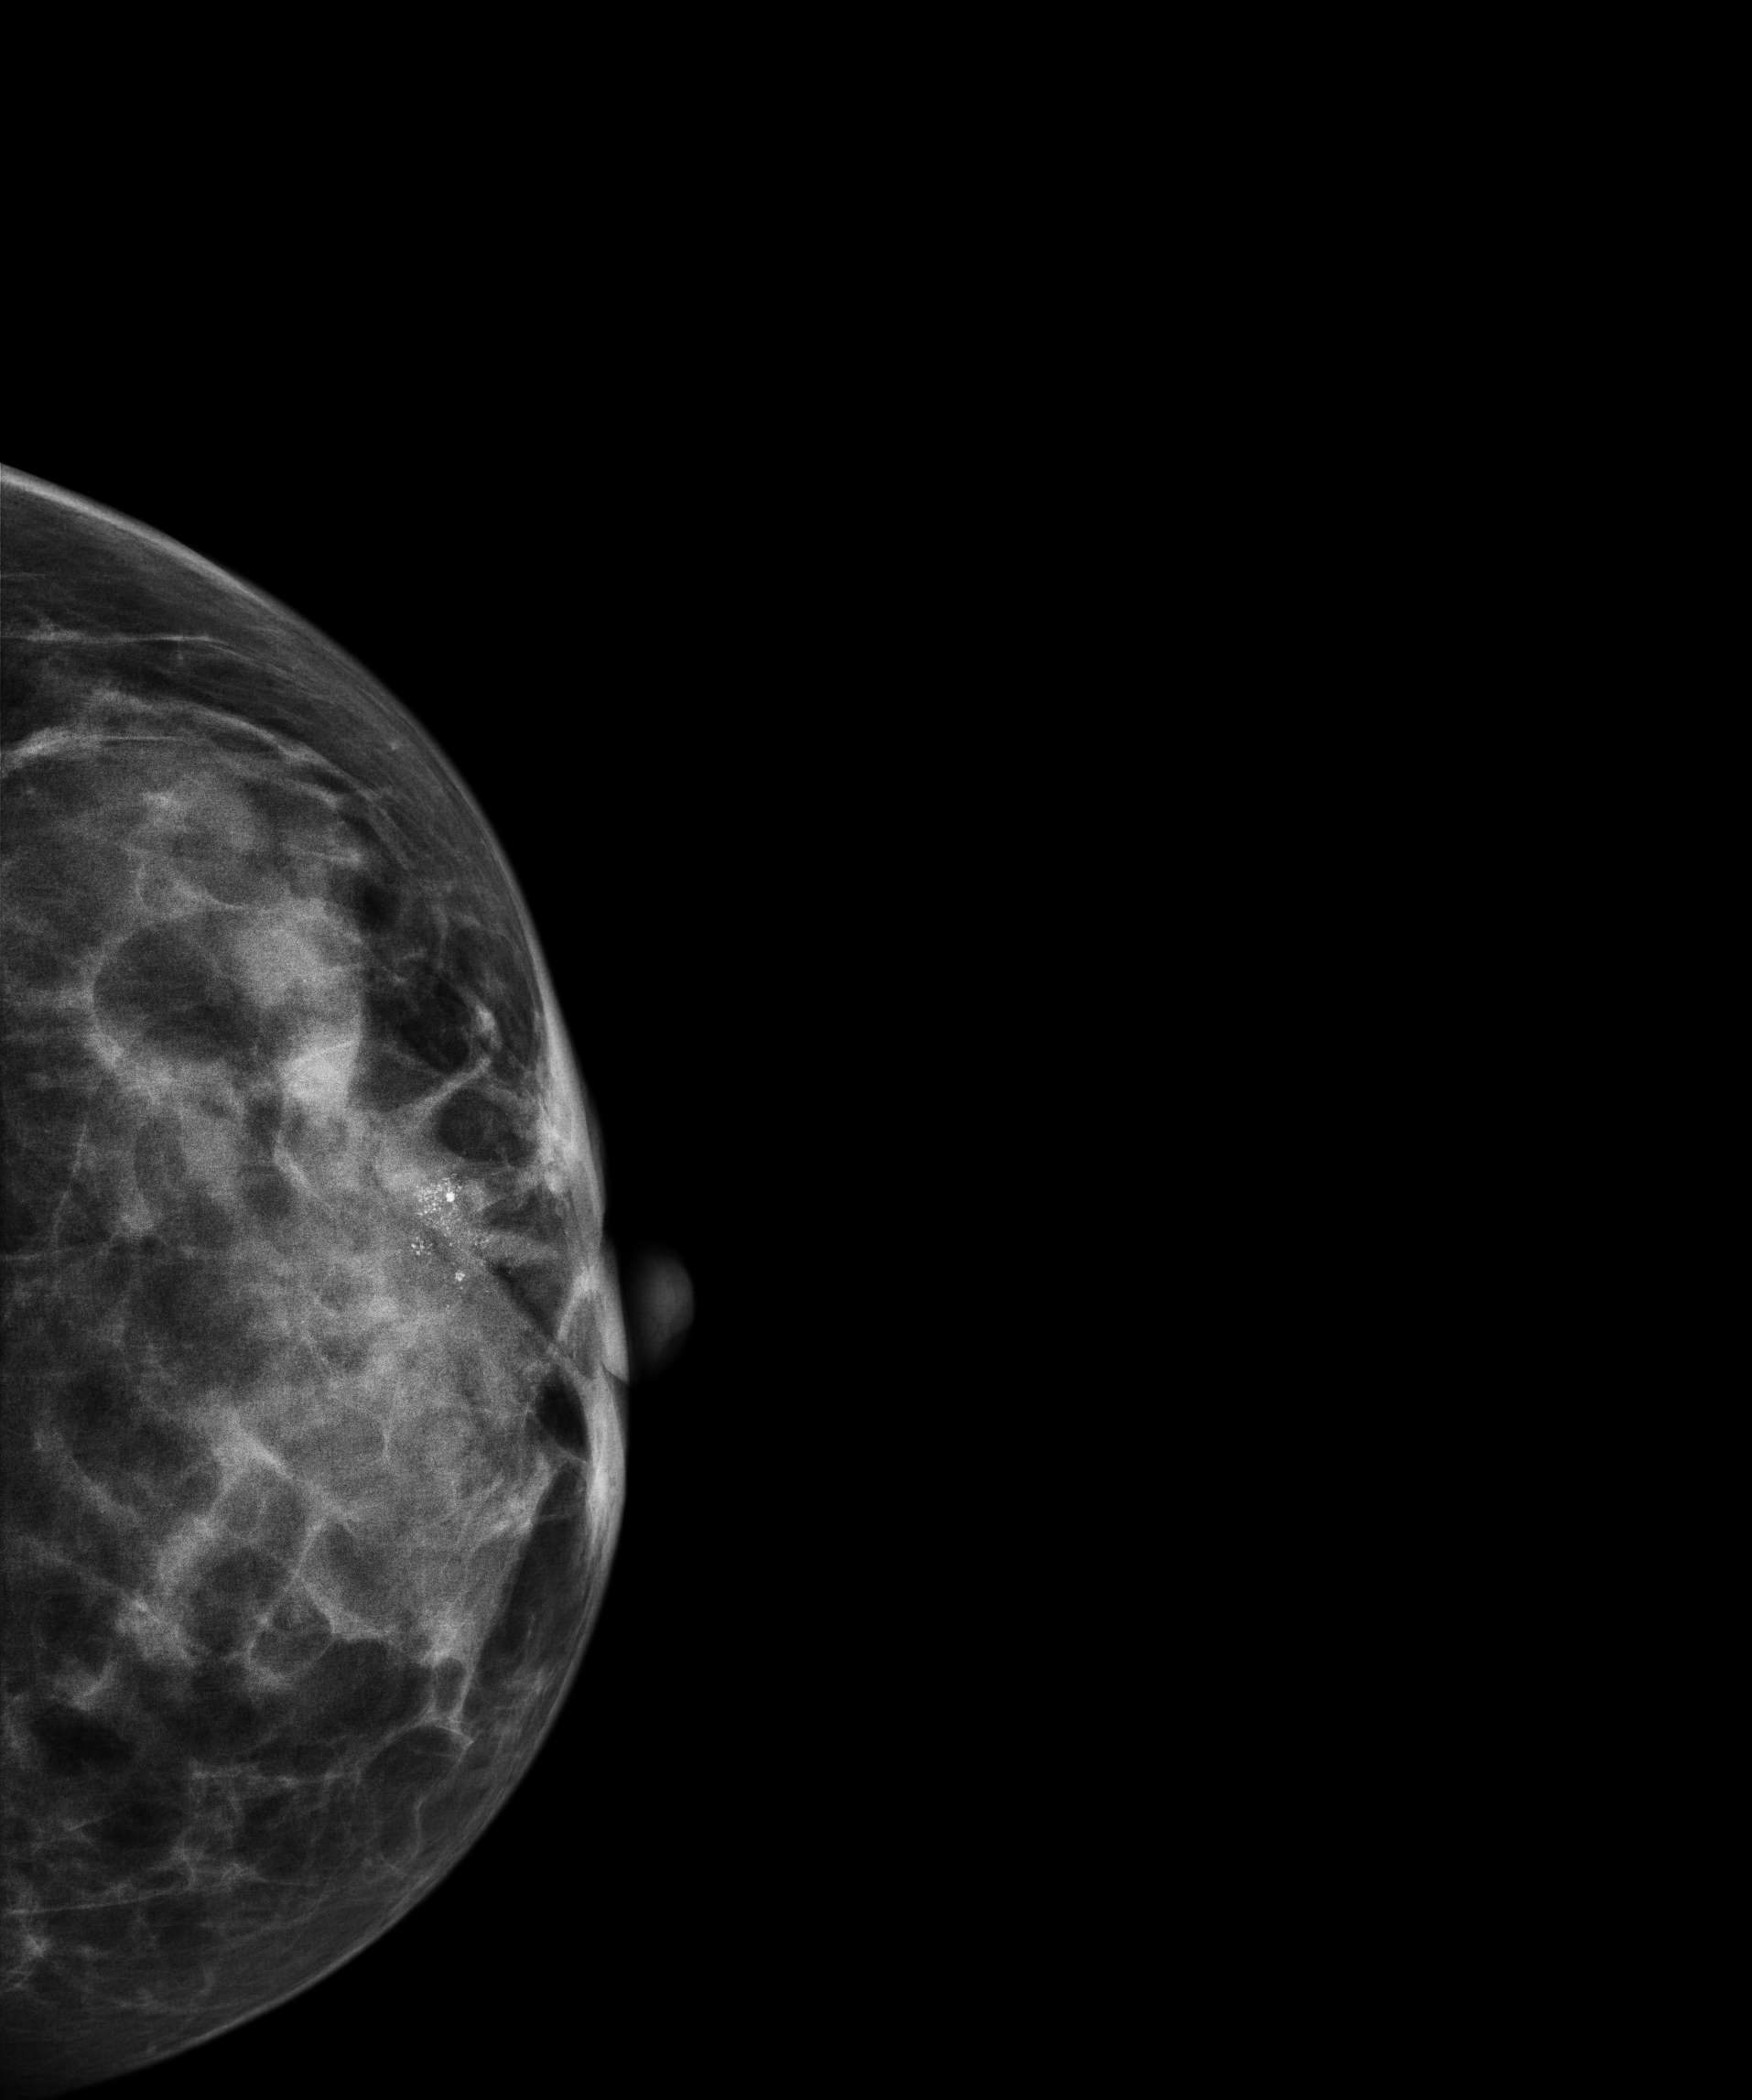
Digital mammography. Left breast, cranio-caudal projection. Patient age 32.
This breast has calcifications, pathology-confirmed malignant.